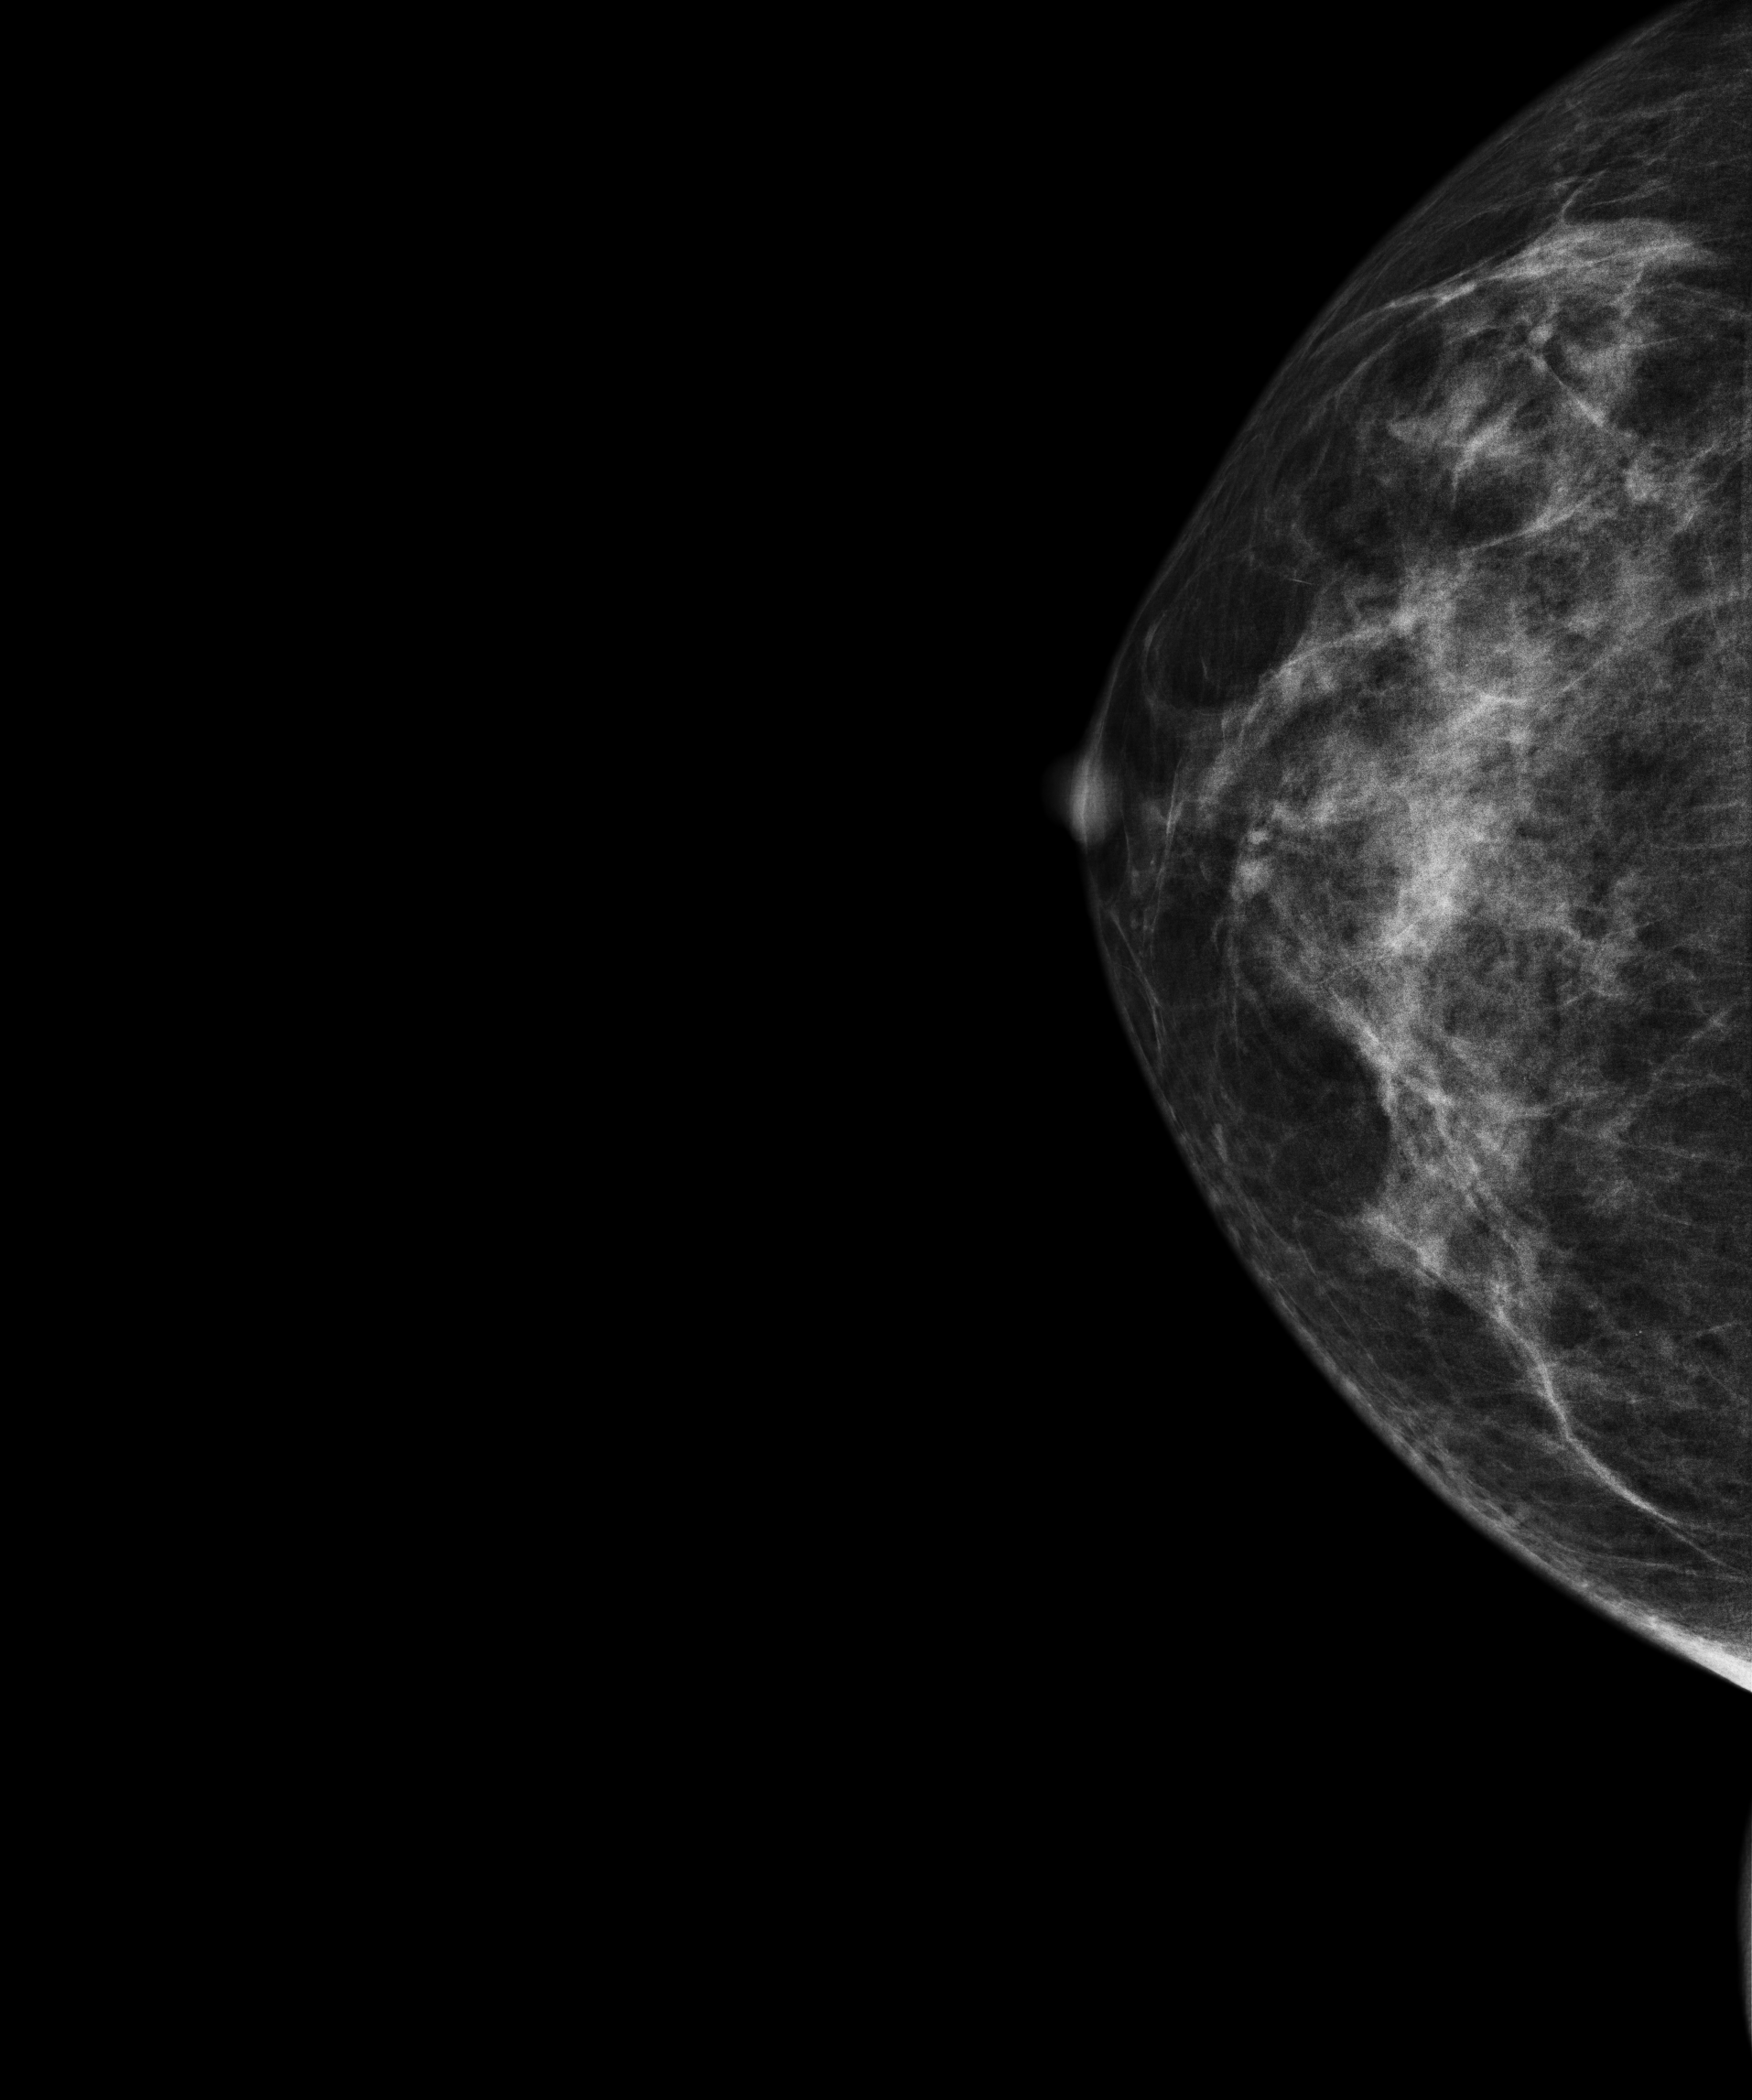
Mammogram, right breast, CC view. 56 y/o patient.
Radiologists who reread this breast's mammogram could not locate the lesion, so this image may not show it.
This breast has a mass, histologically confirmed benign.